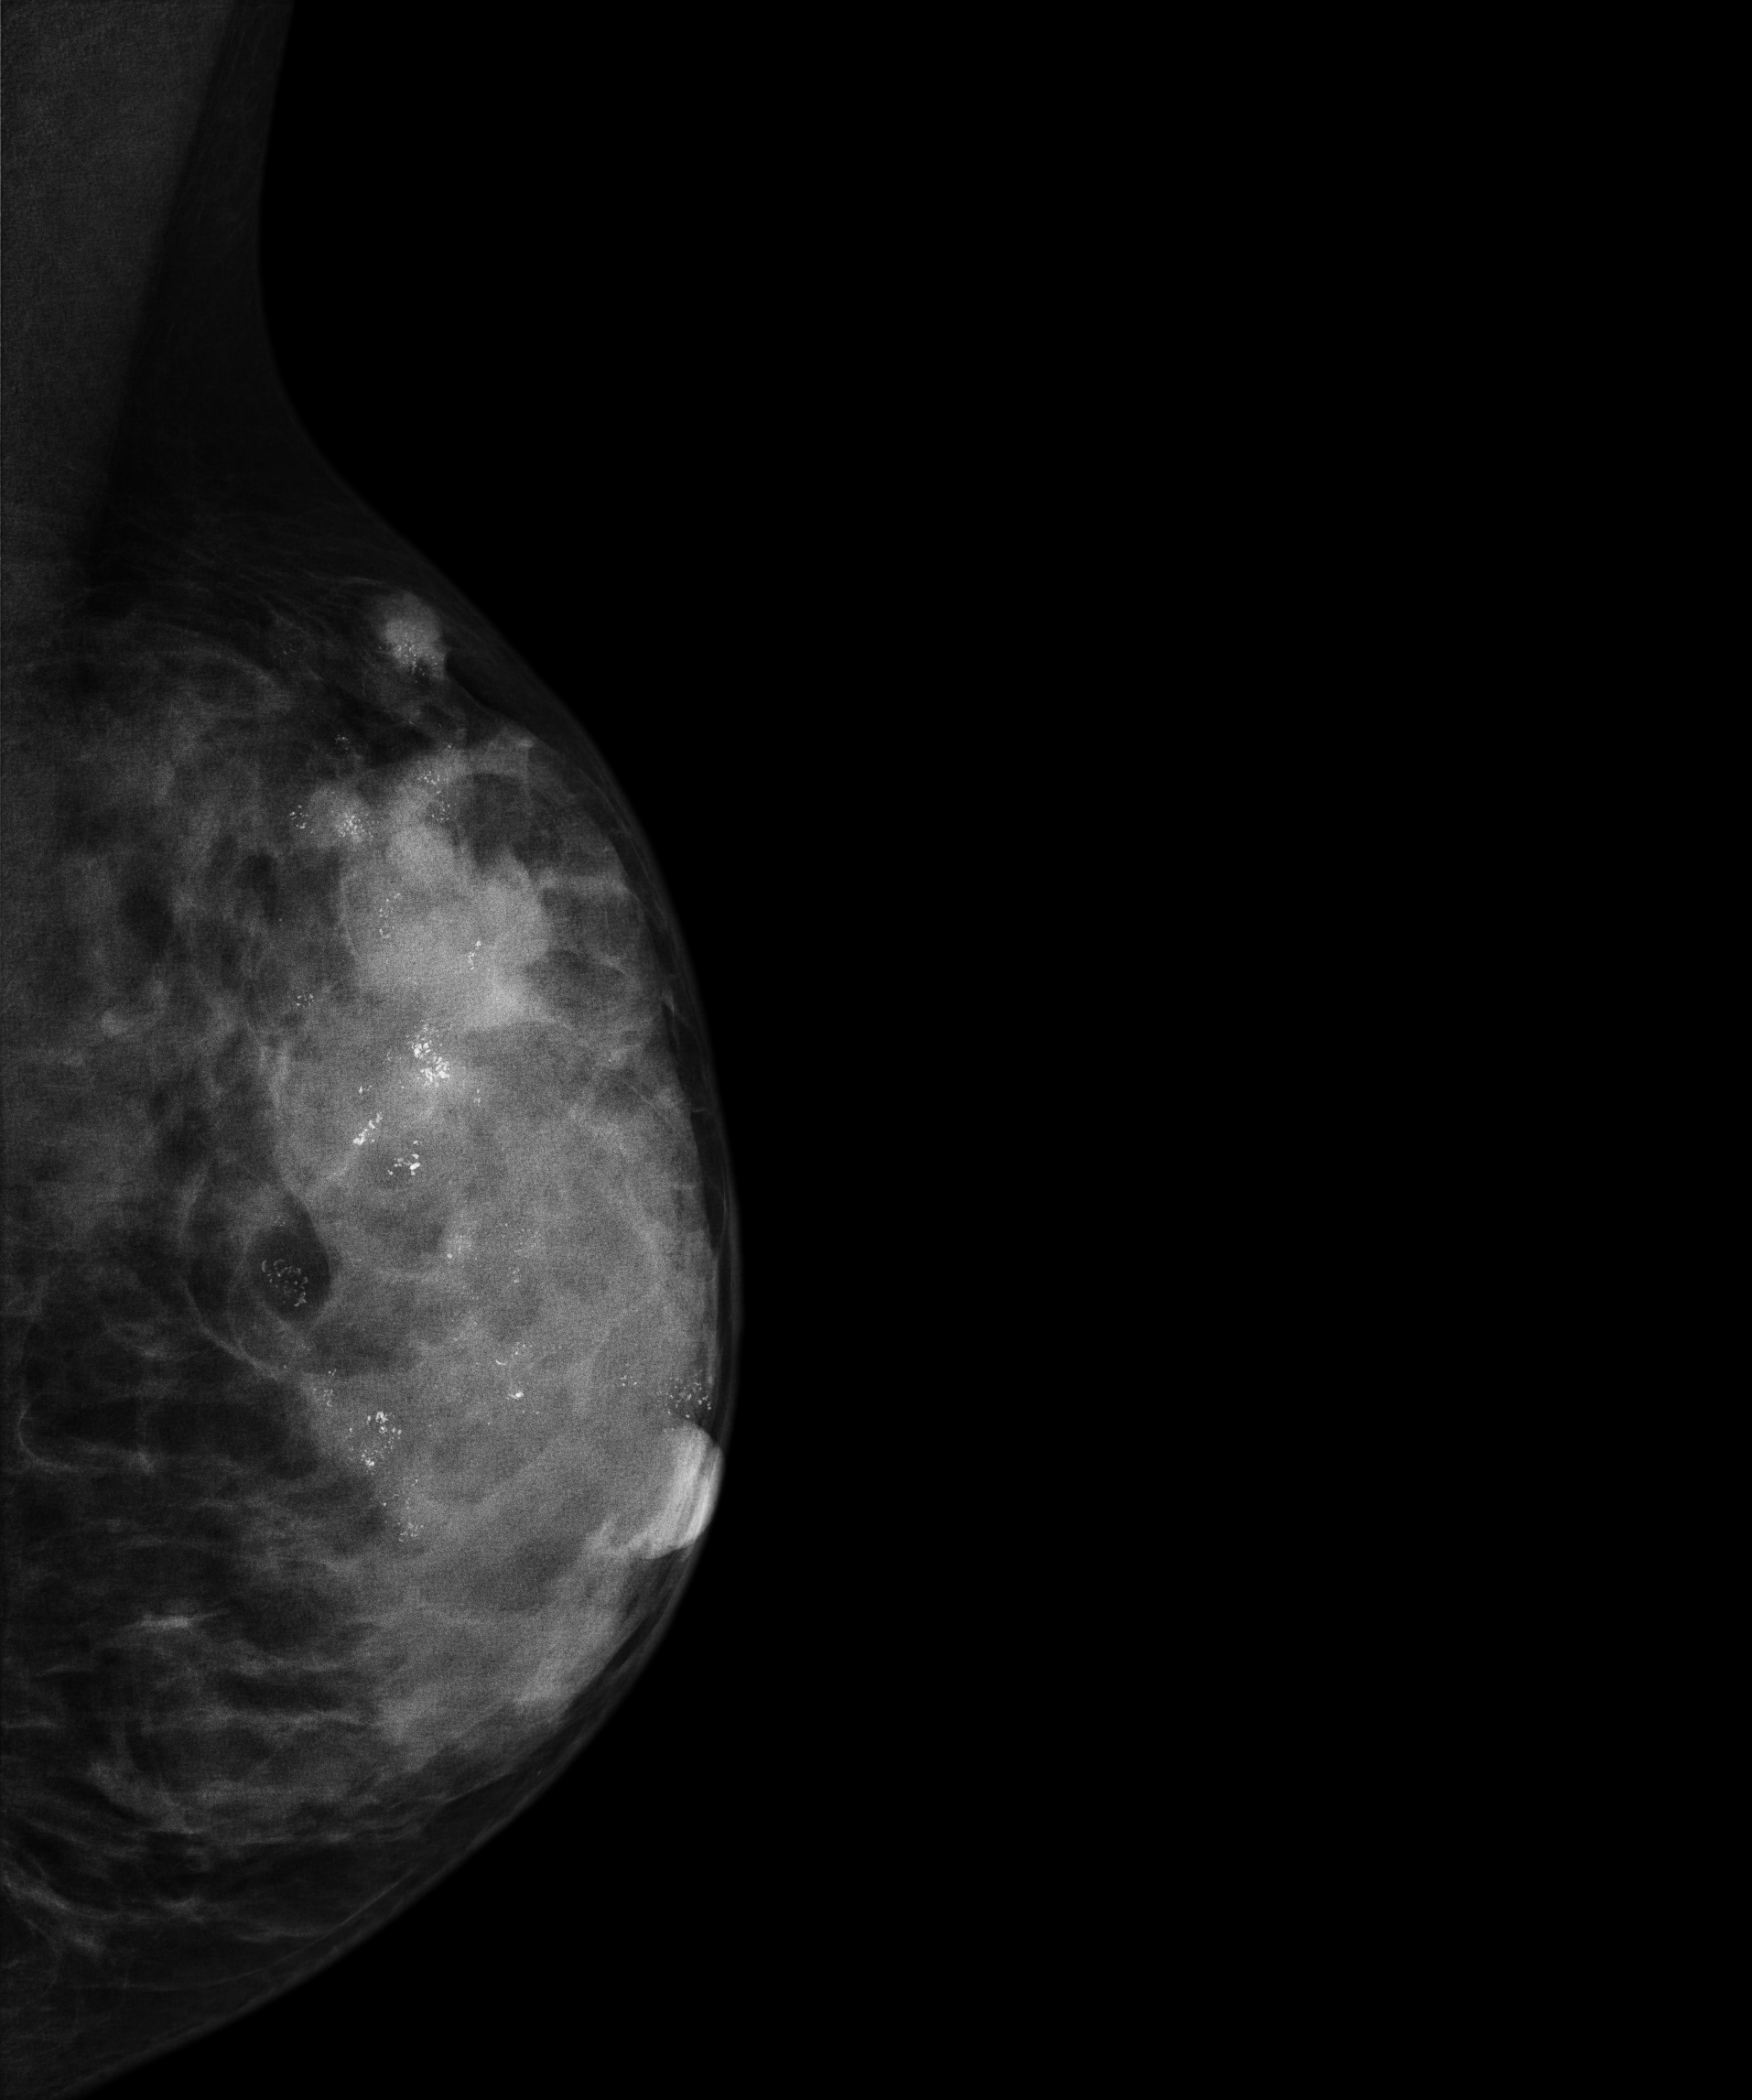
Medio-lateral oblique mammogram of the left breast. 30 y/o patient.
This breast has a mass and calcifications, biopsy-proven malignant. Molecular subtype: luminal B.